Digital mammography. Left breast, CC projection. Patient age 45.
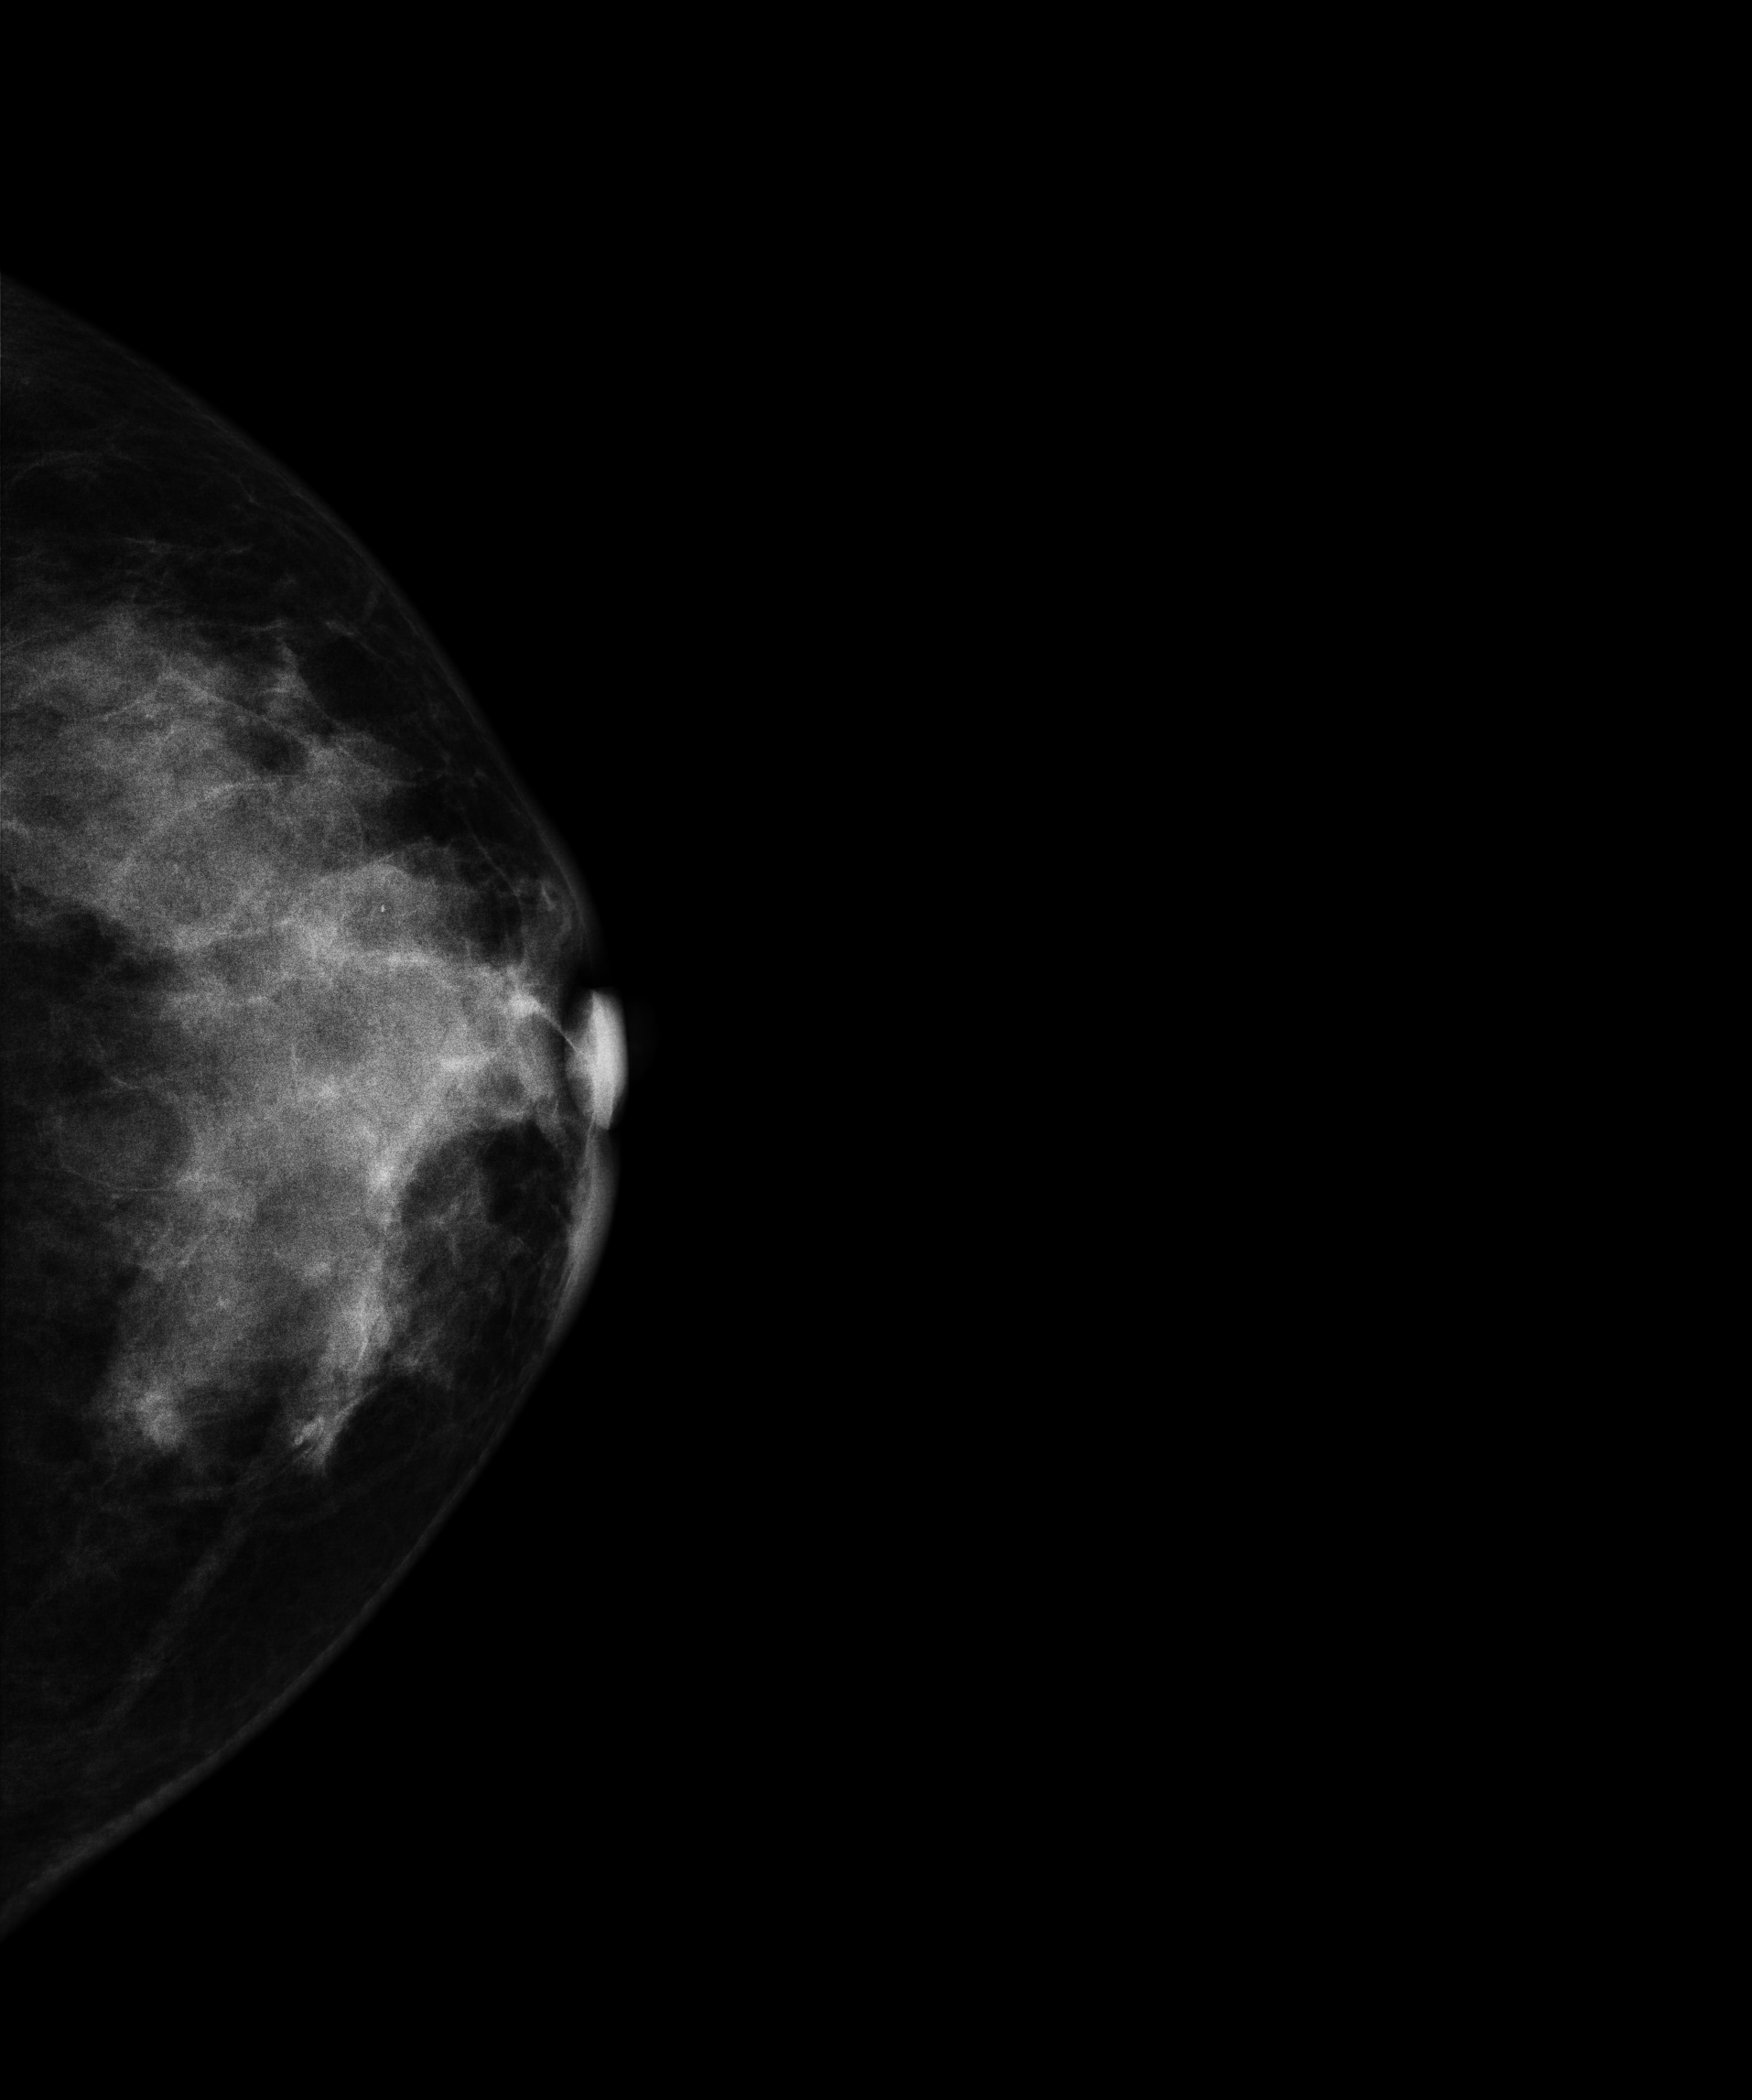
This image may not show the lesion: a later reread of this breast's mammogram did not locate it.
This breast has a mass, pathology-confirmed benign.